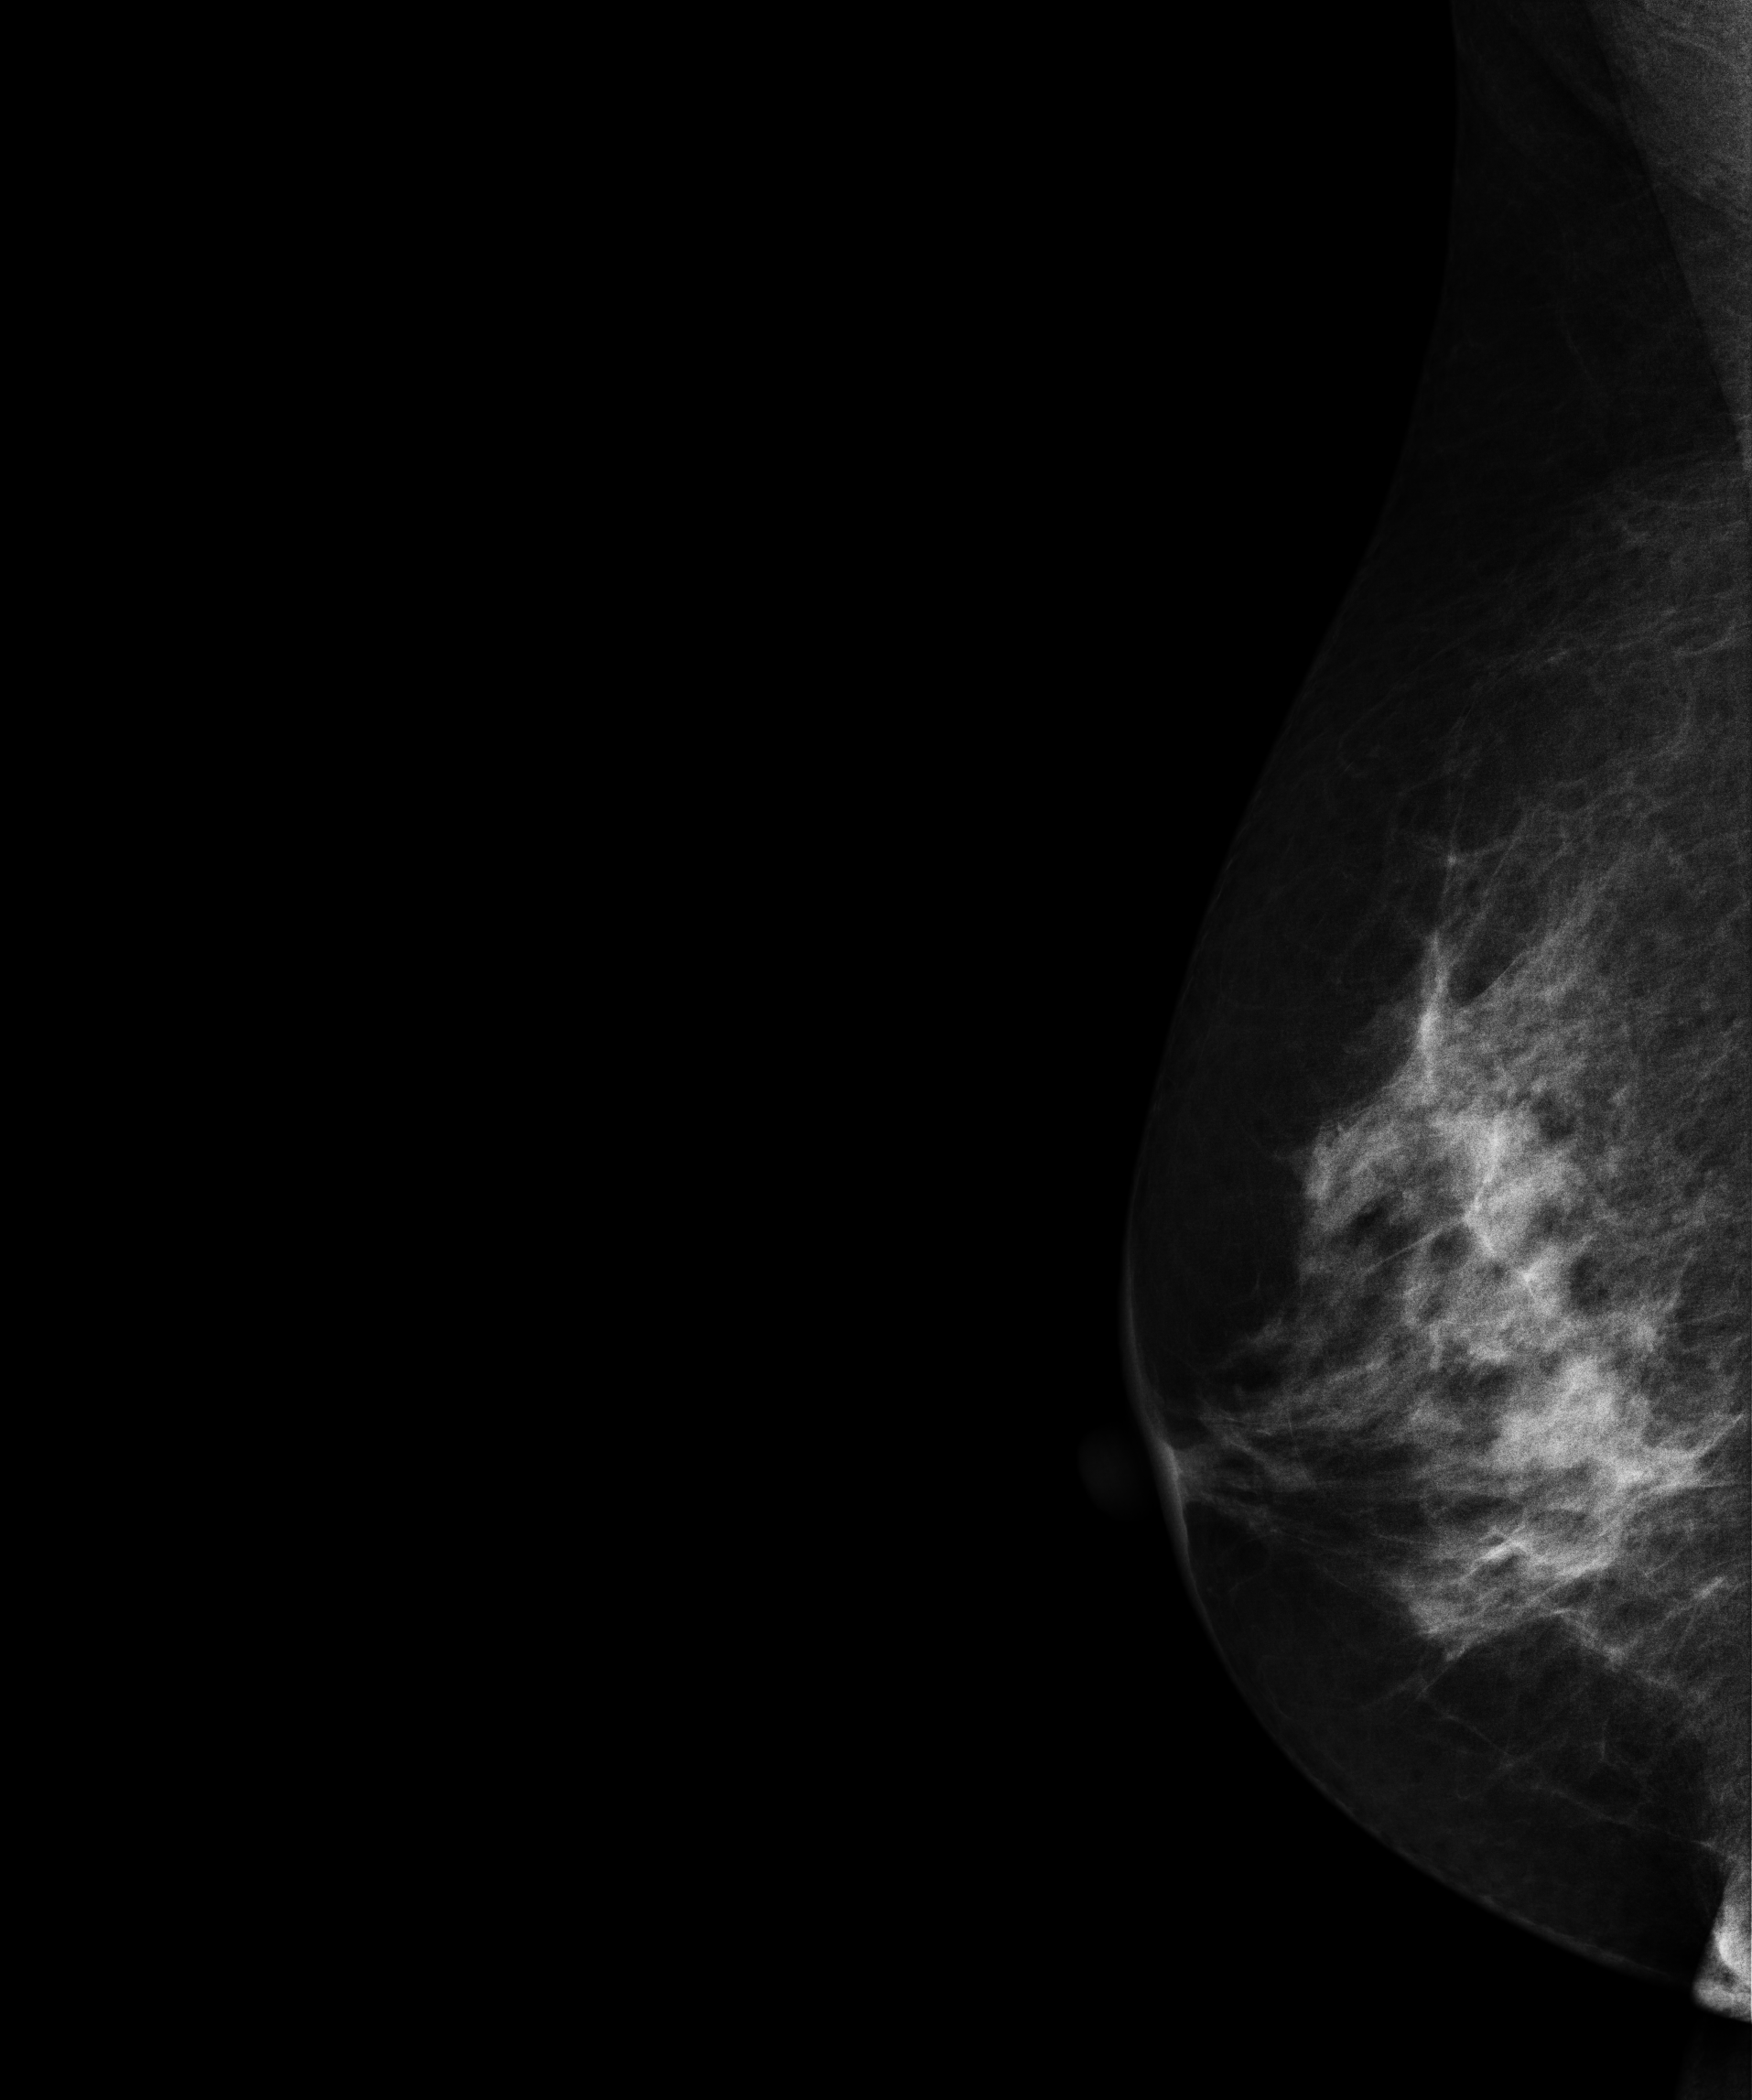
Mammogram — right medio-lateral oblique. 62 y/o patient.
Contralateral breast — no documented abnormality on this side.